Left-breast mammogram, cranio-caudal. 45 y/o patient.
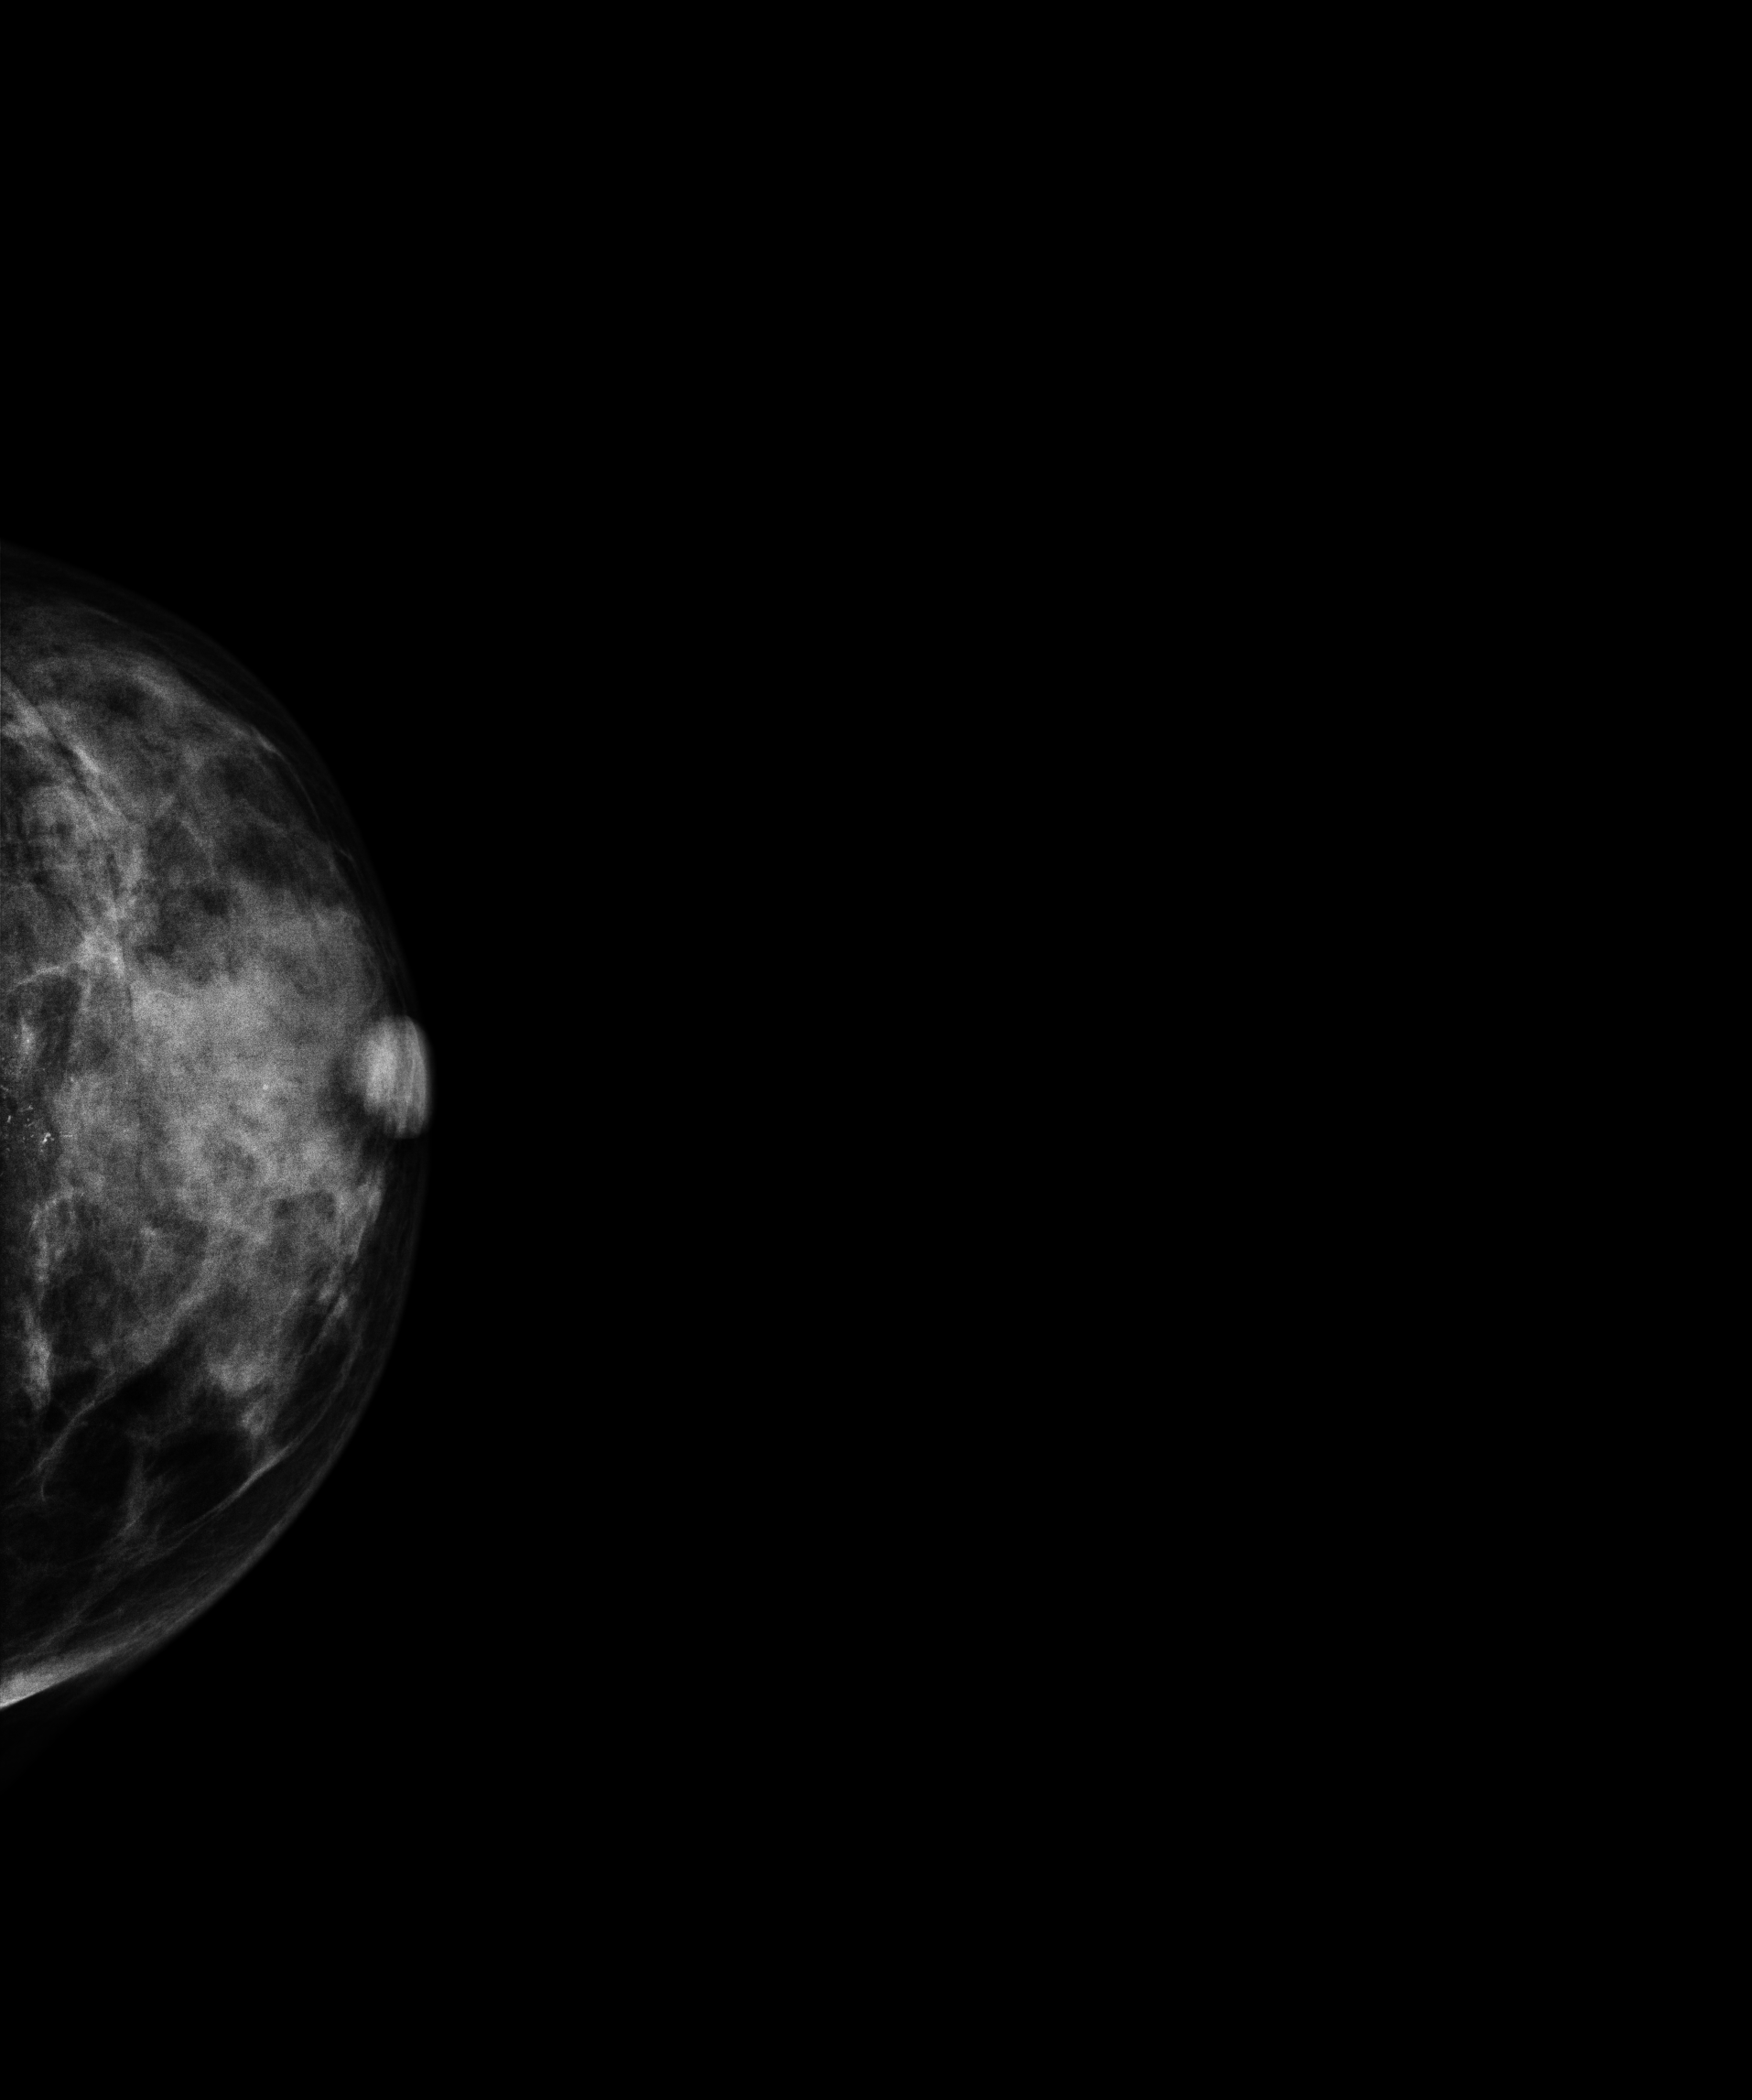
This breast has calcifications, histologically confirmed malignant. Molecular subtype: luminal A.